Mammogram — right cranio-caudal. 33-year-old patient.
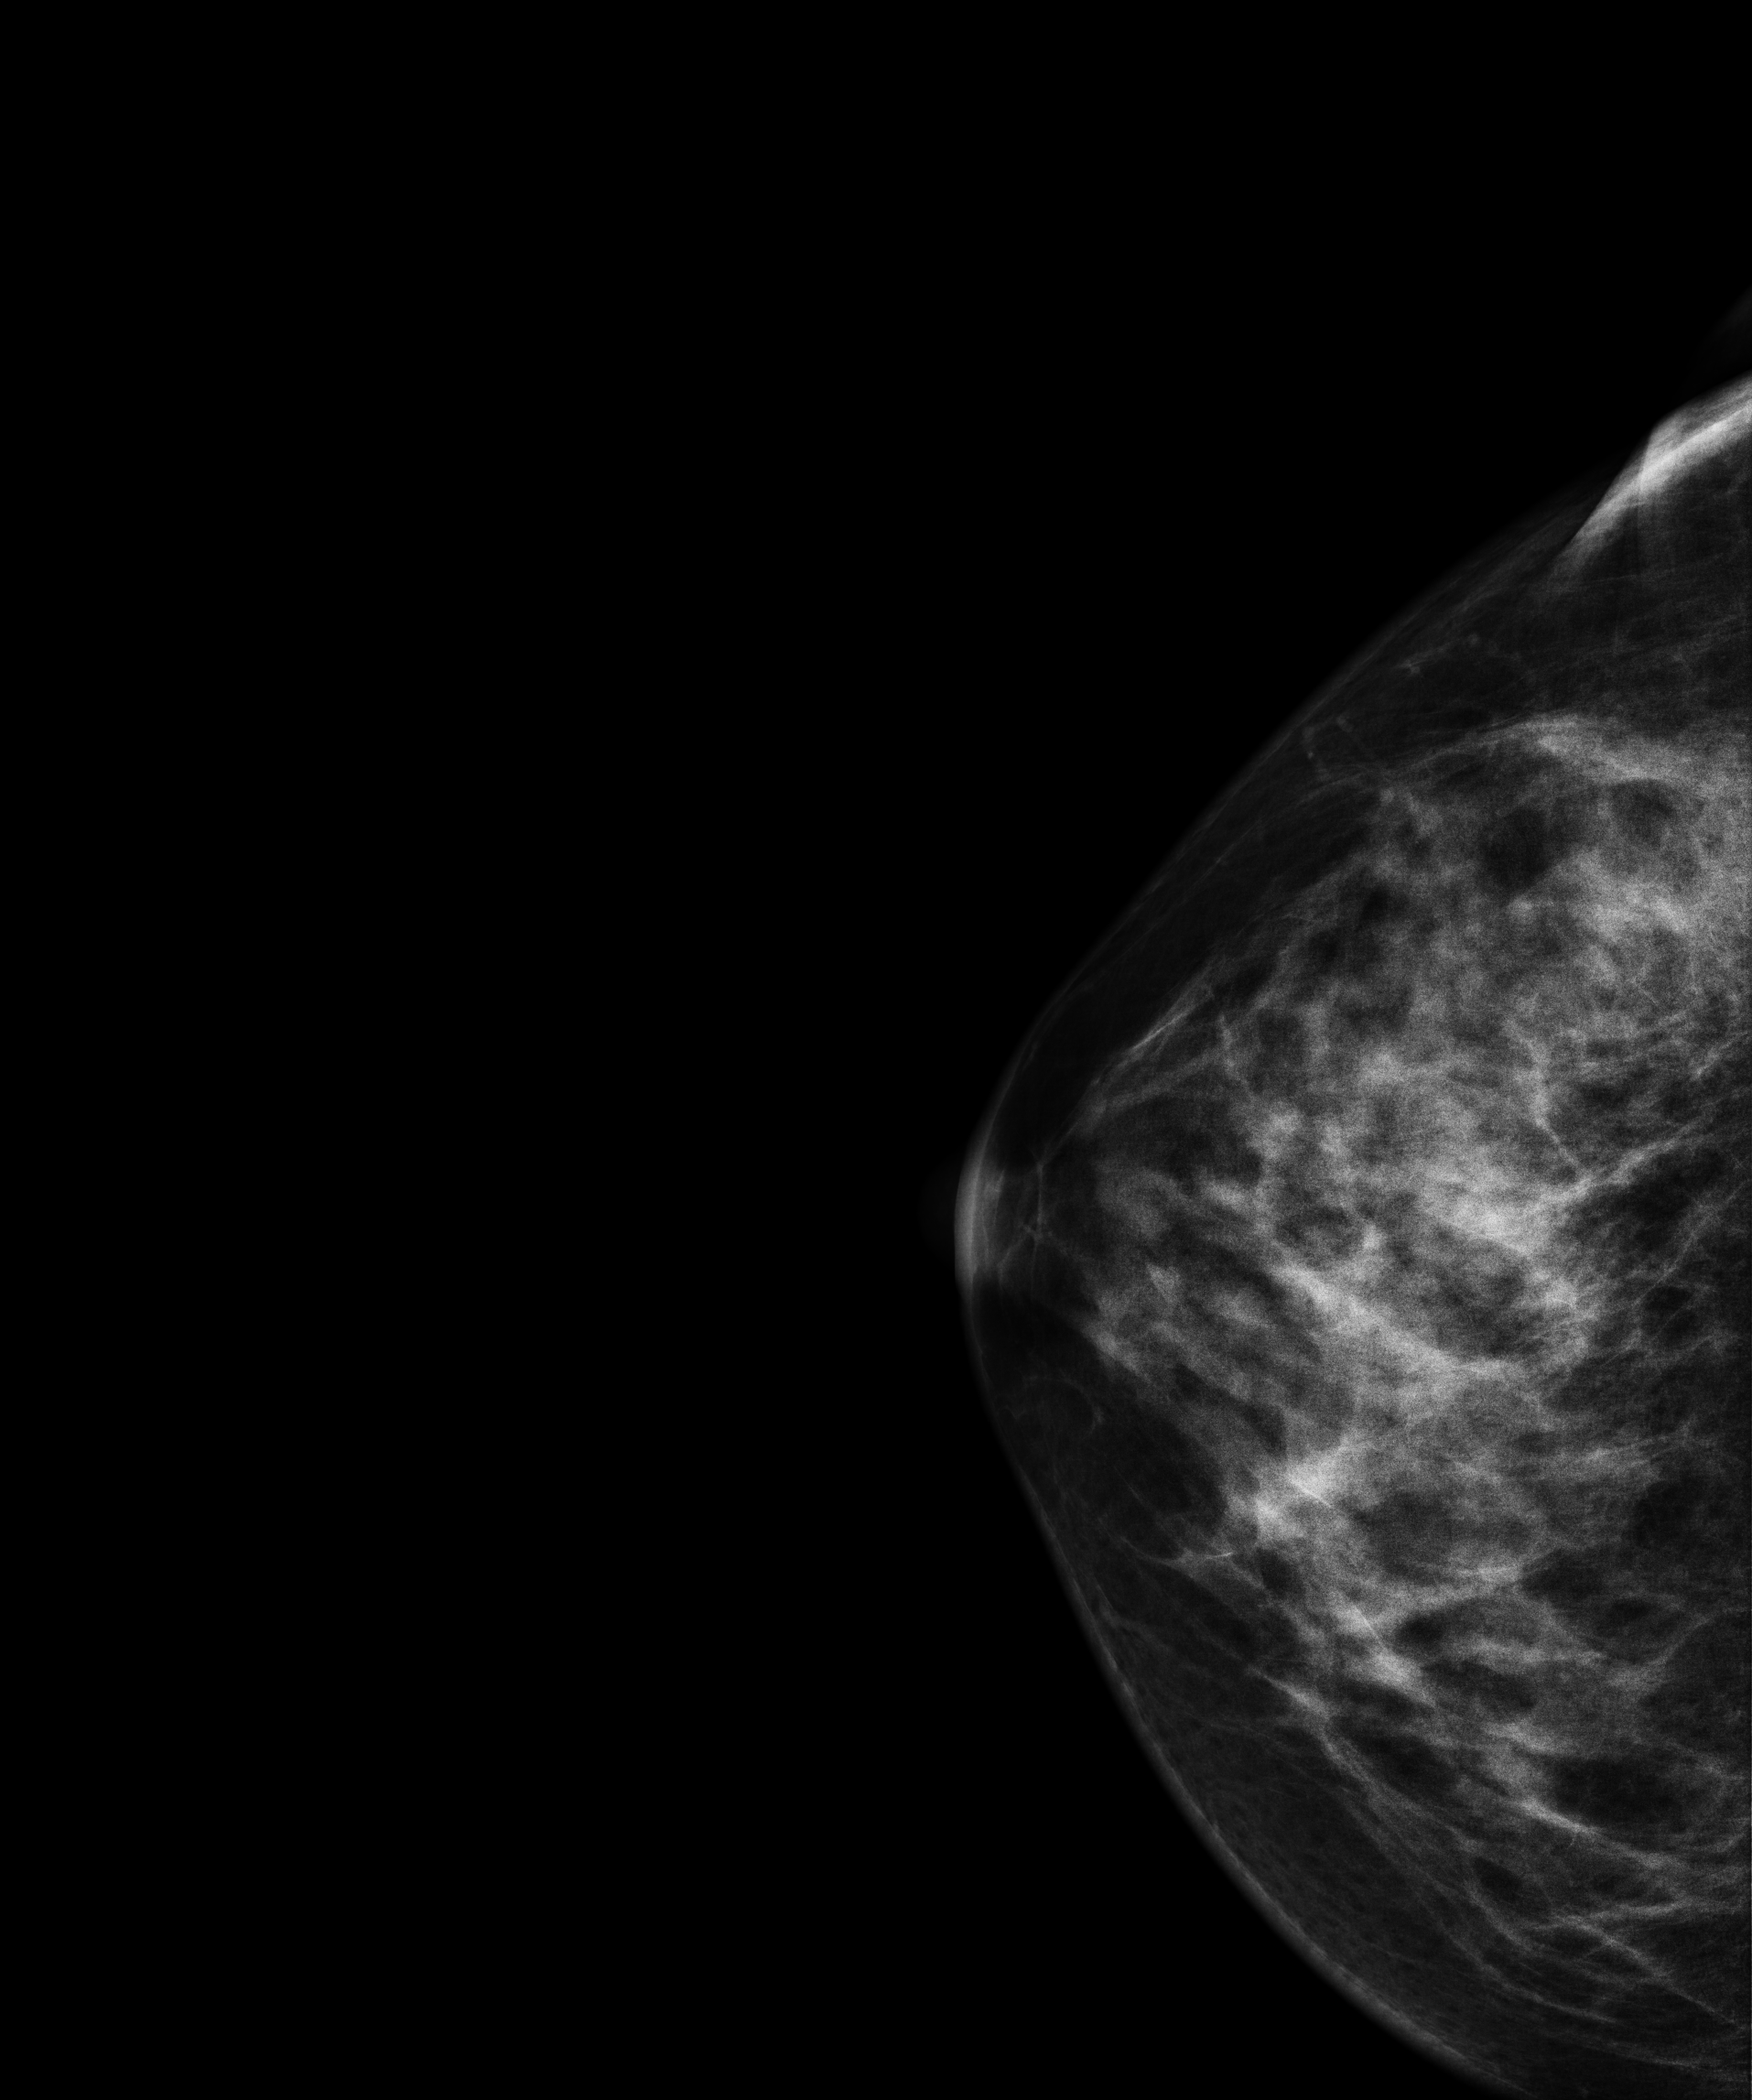
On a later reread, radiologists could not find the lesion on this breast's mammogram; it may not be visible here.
This breast has a mass, biopsy-confirmed benign.